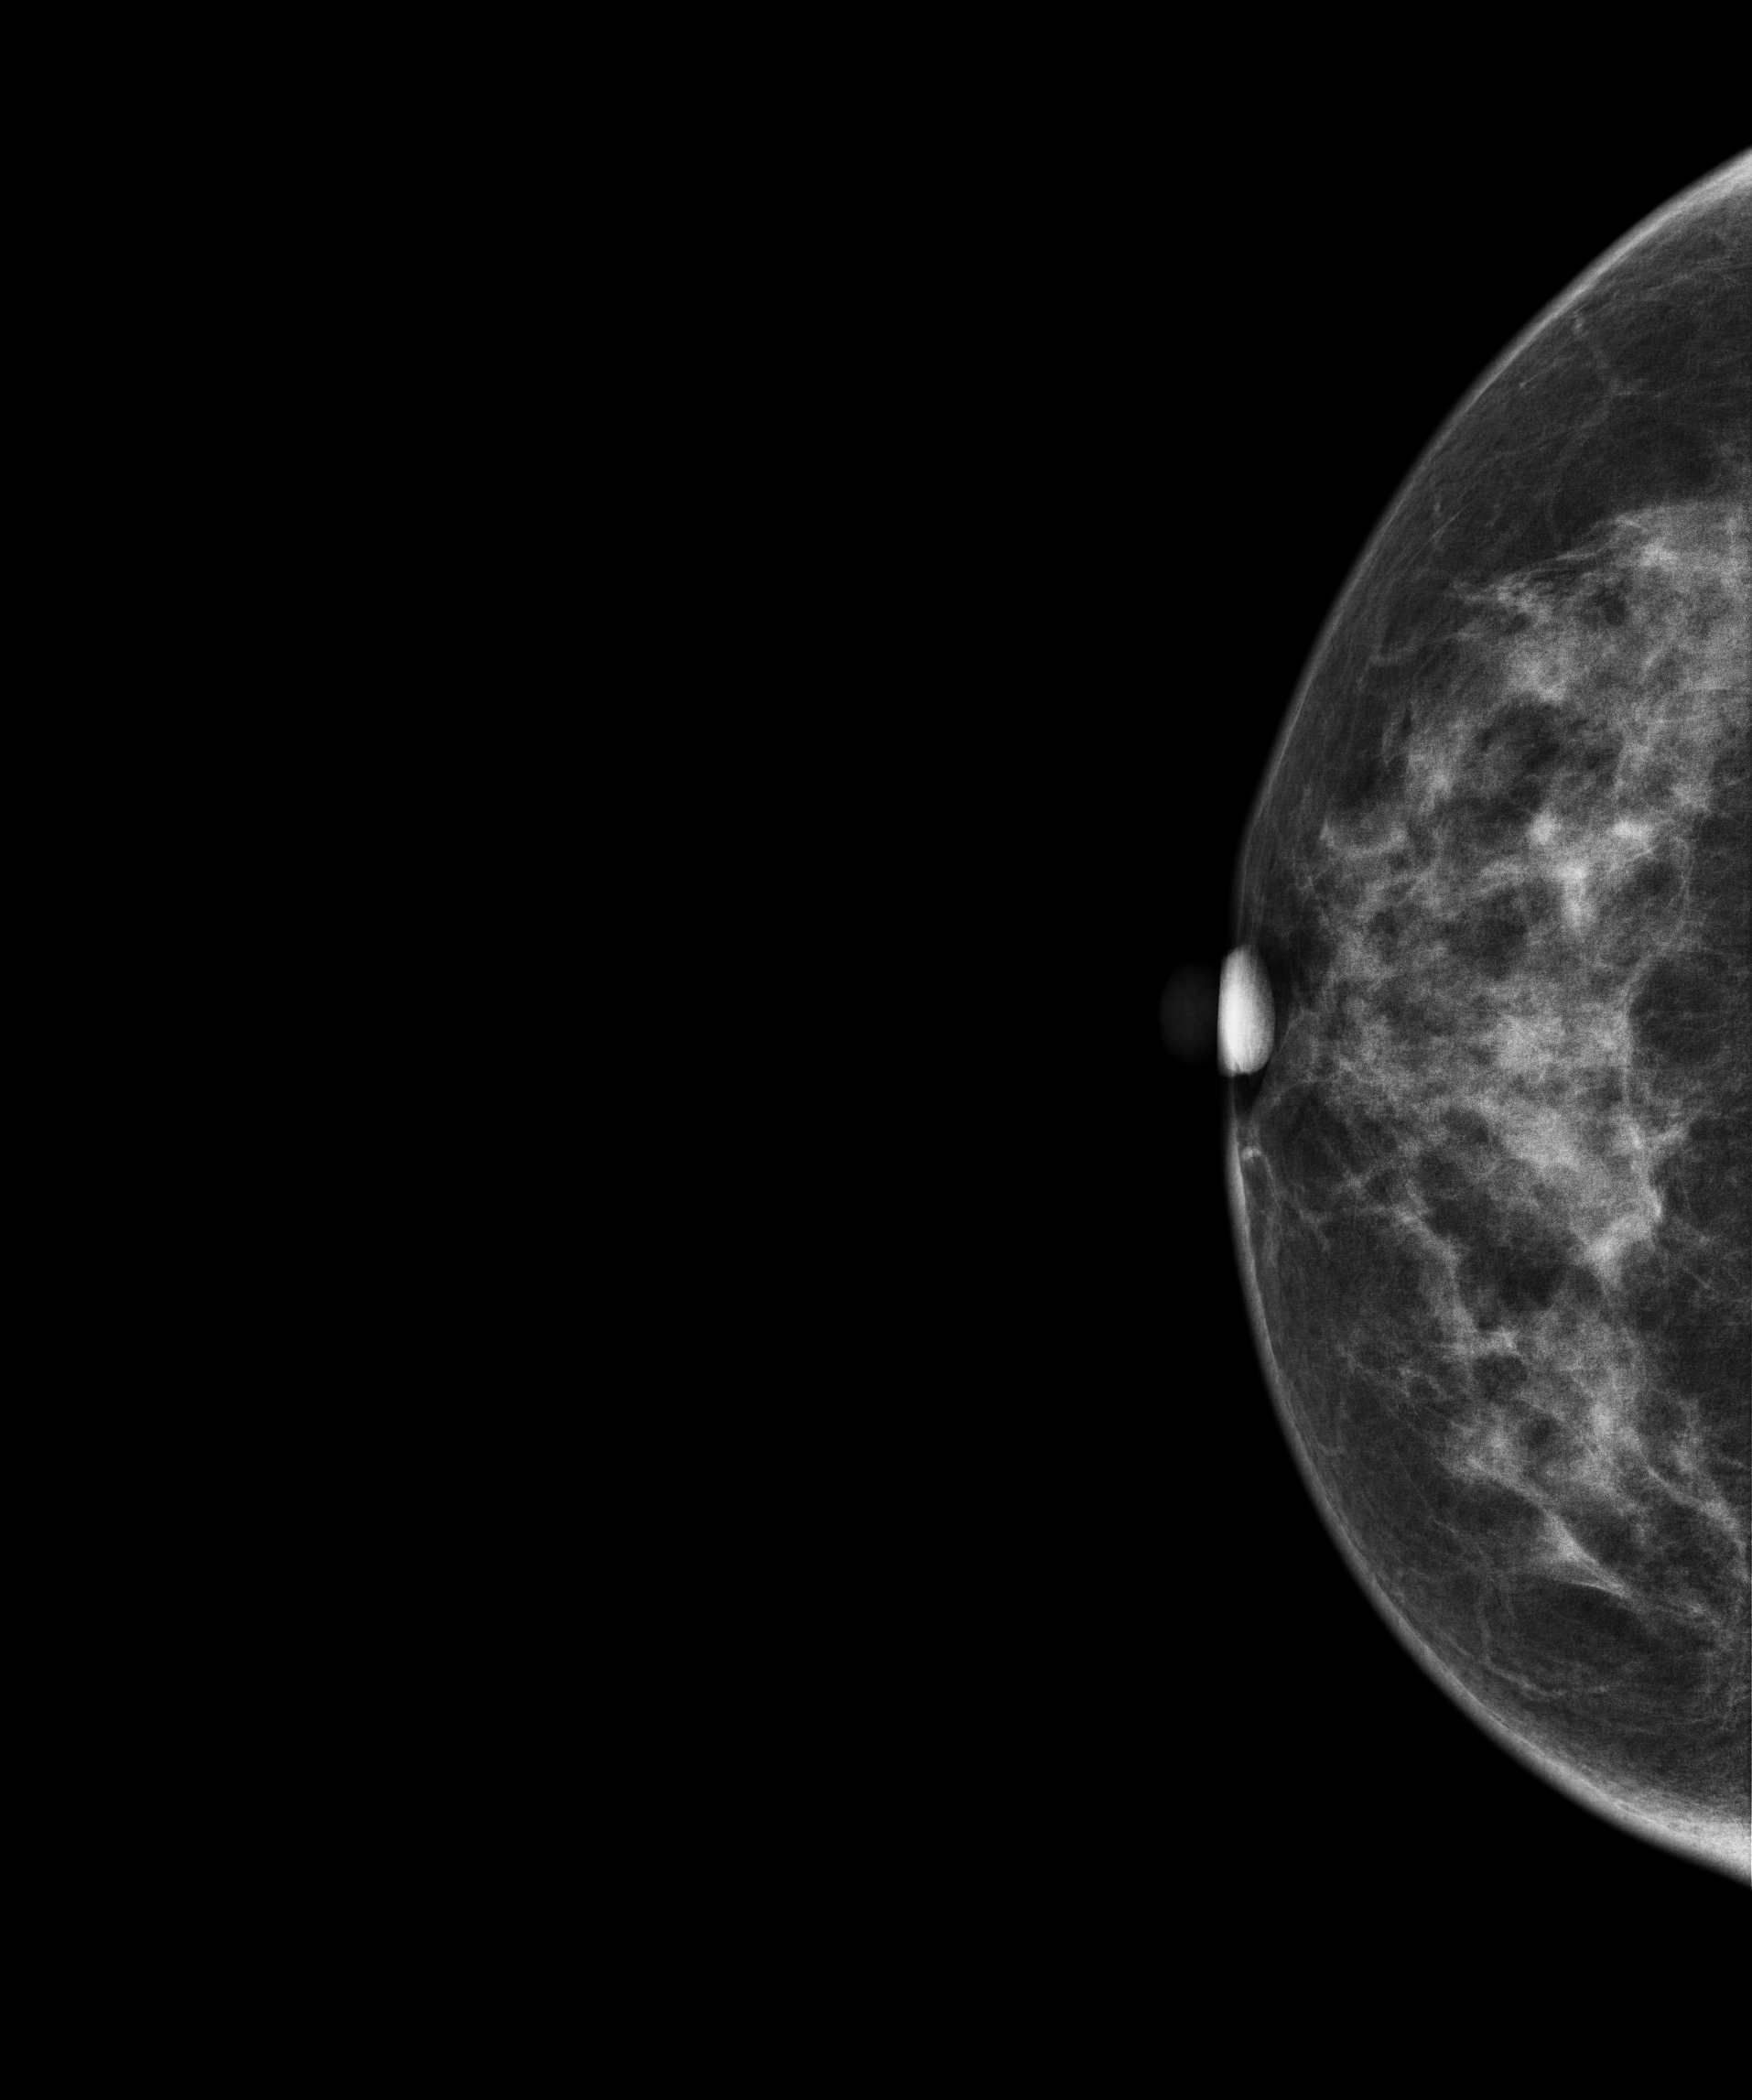
Mammogram, right breast, cranio-caudal view. Patient age 43.
Contralateral breast — no documented abnormality on this side.